Mammogram, left breast, cranio-caudal view. 42-year-old patient.
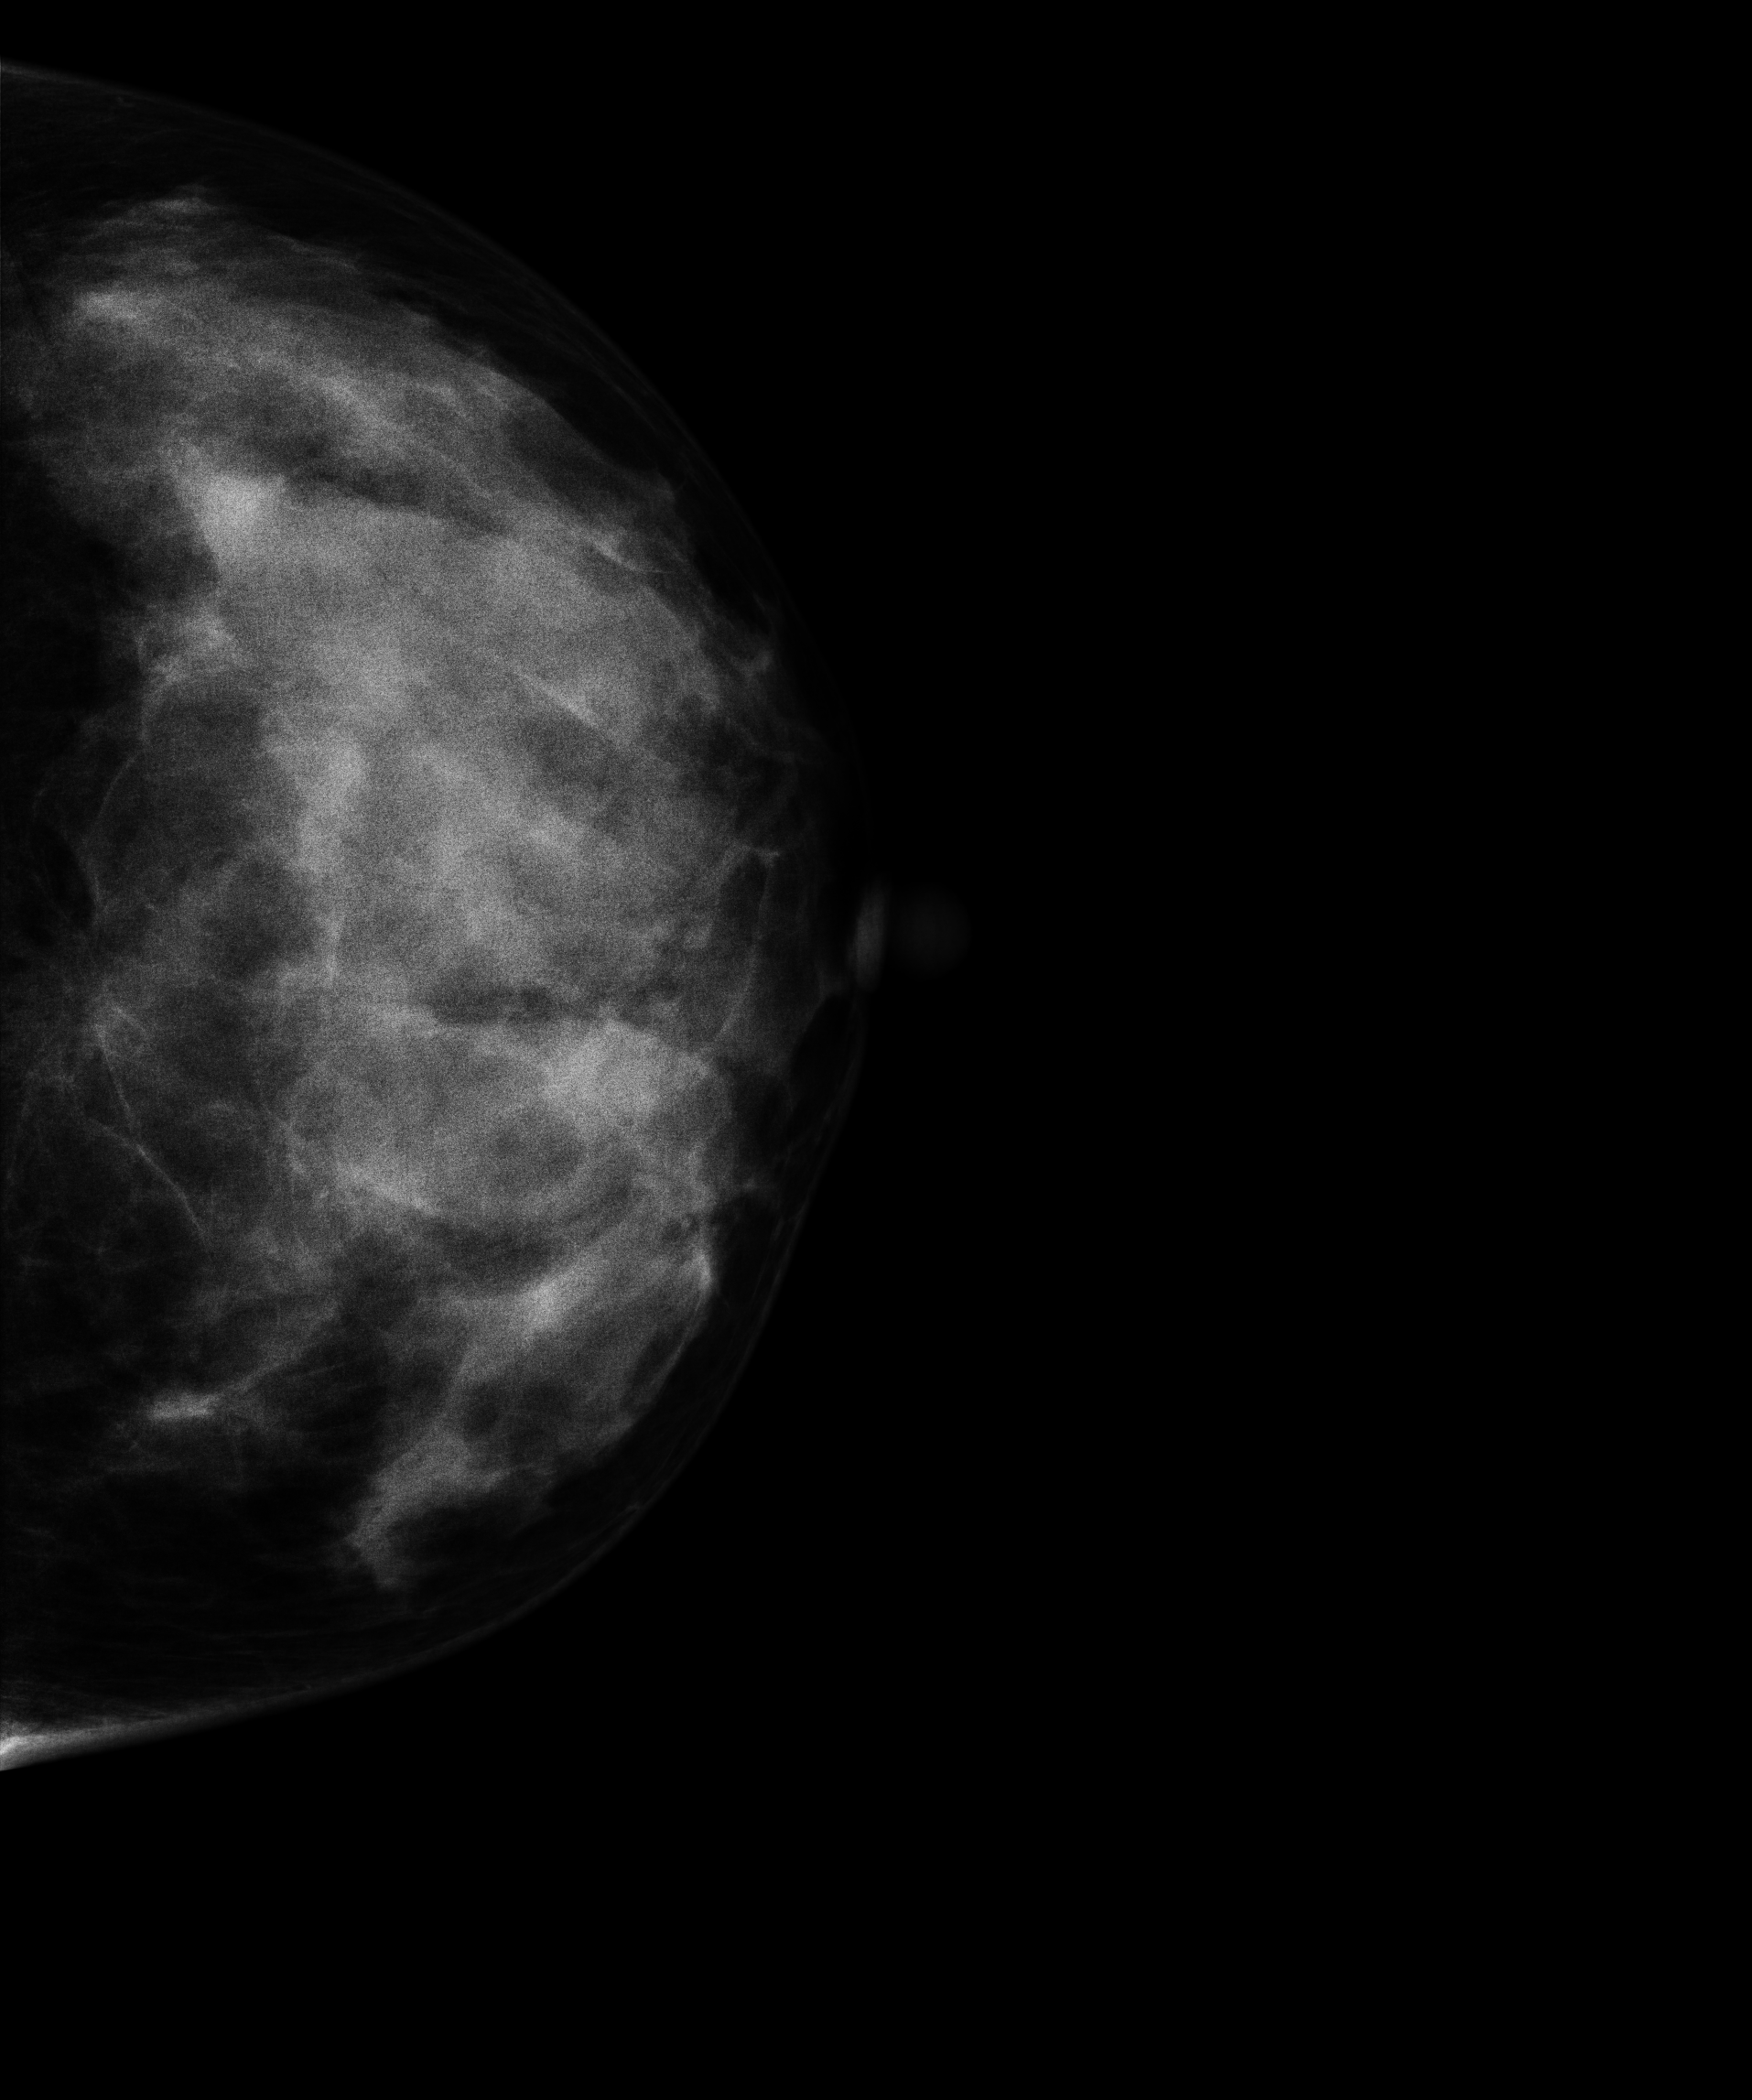
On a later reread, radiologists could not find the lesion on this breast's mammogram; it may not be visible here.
This breast has a mass, pathology-confirmed malignant.